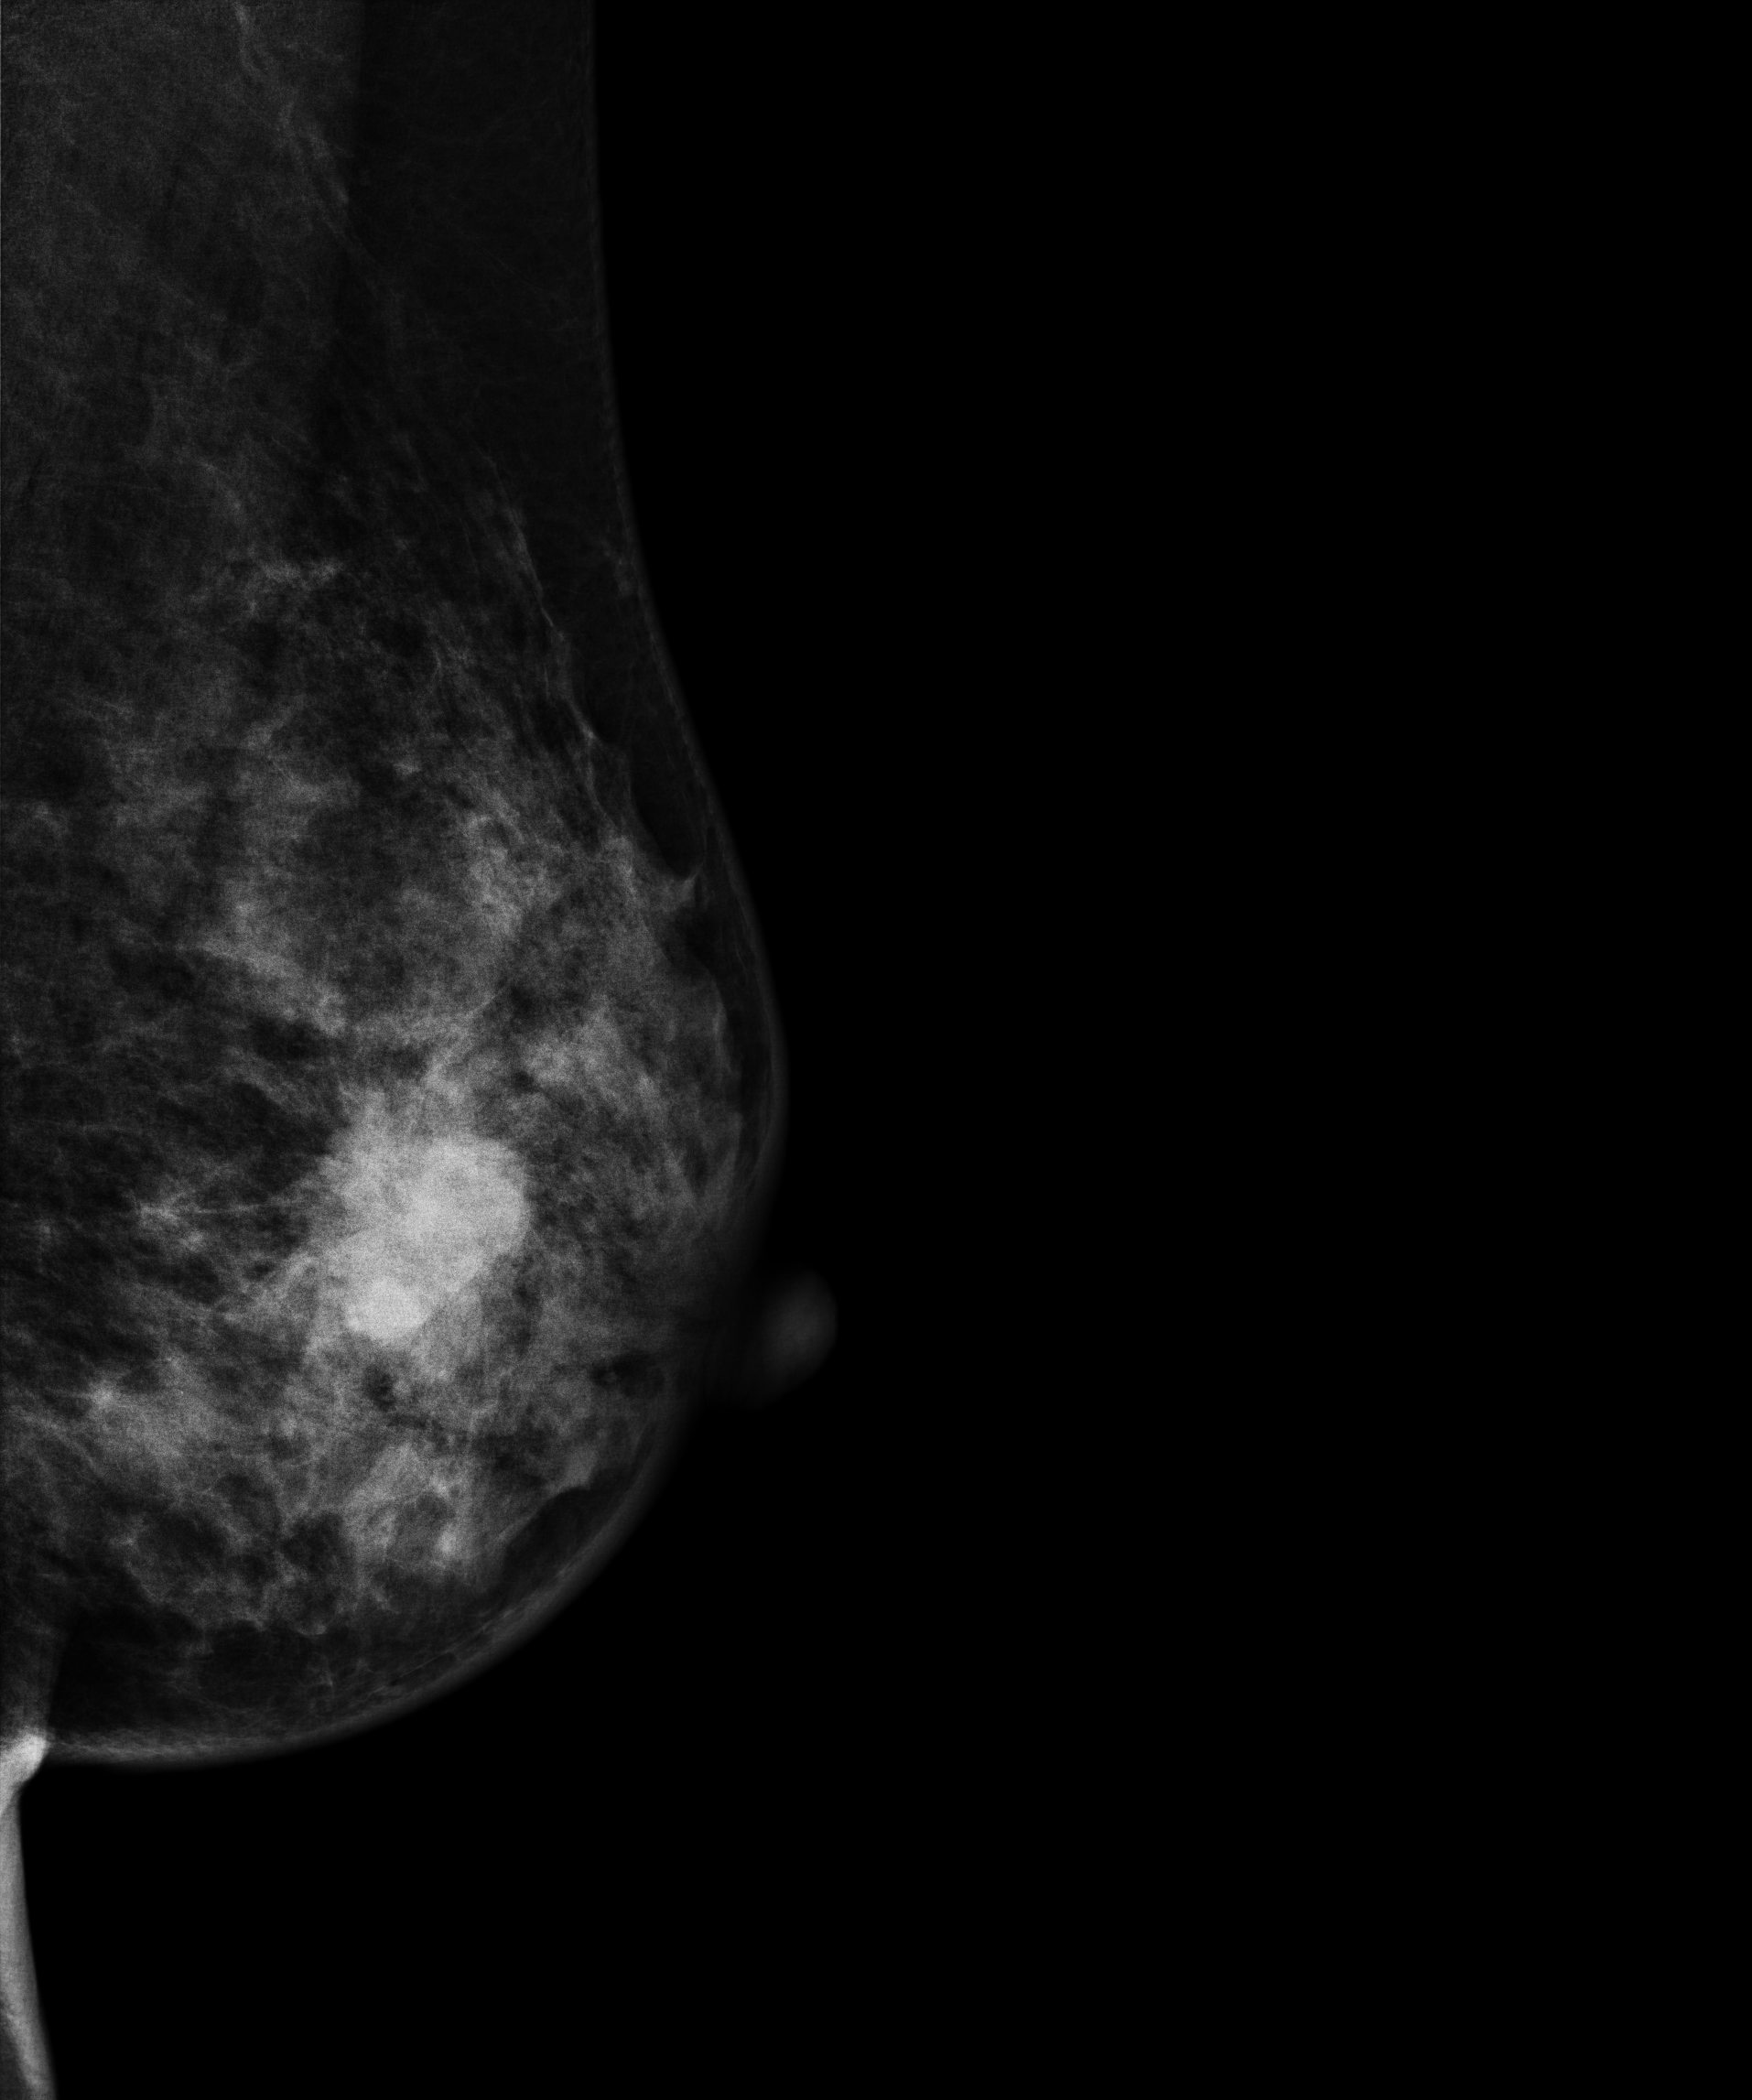
Mammogram — left medio-lateral oblique. Patient age 52.
This breast has a mass, pathology-confirmed malignant.